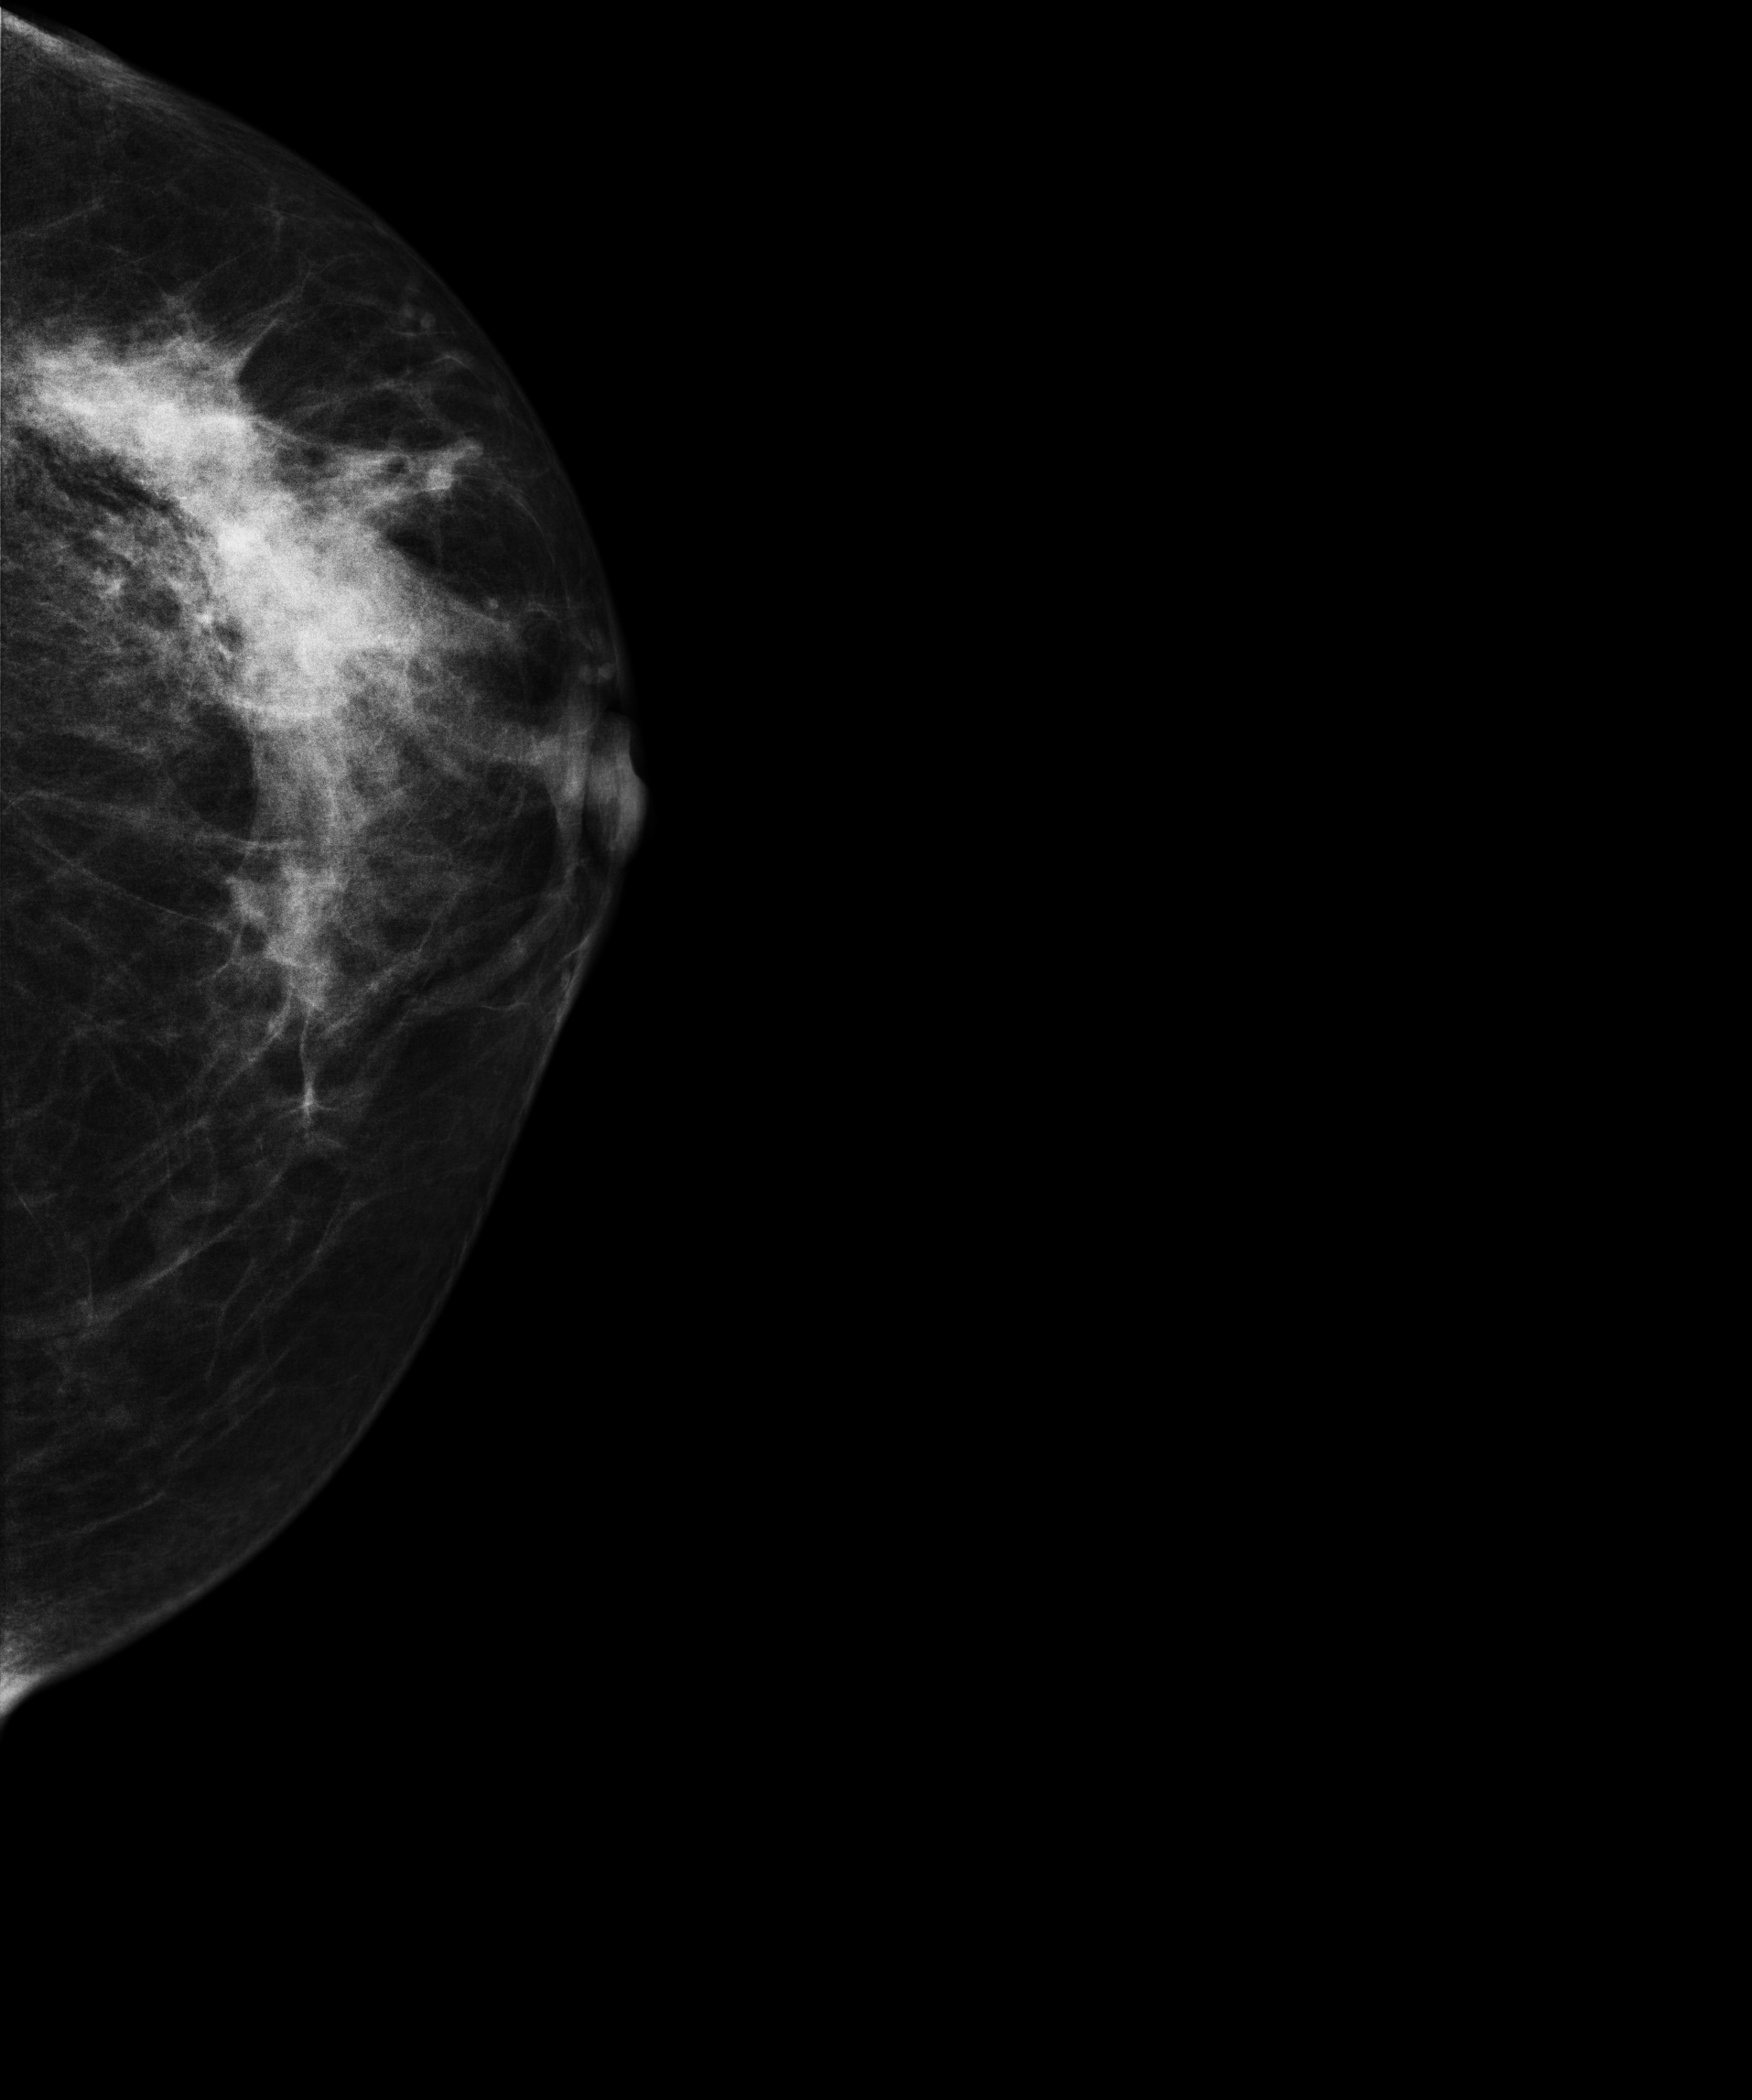
Mammogram — left CC. 55 y/o patient.
This breast has a mass, biopsy-confirmed malignant.